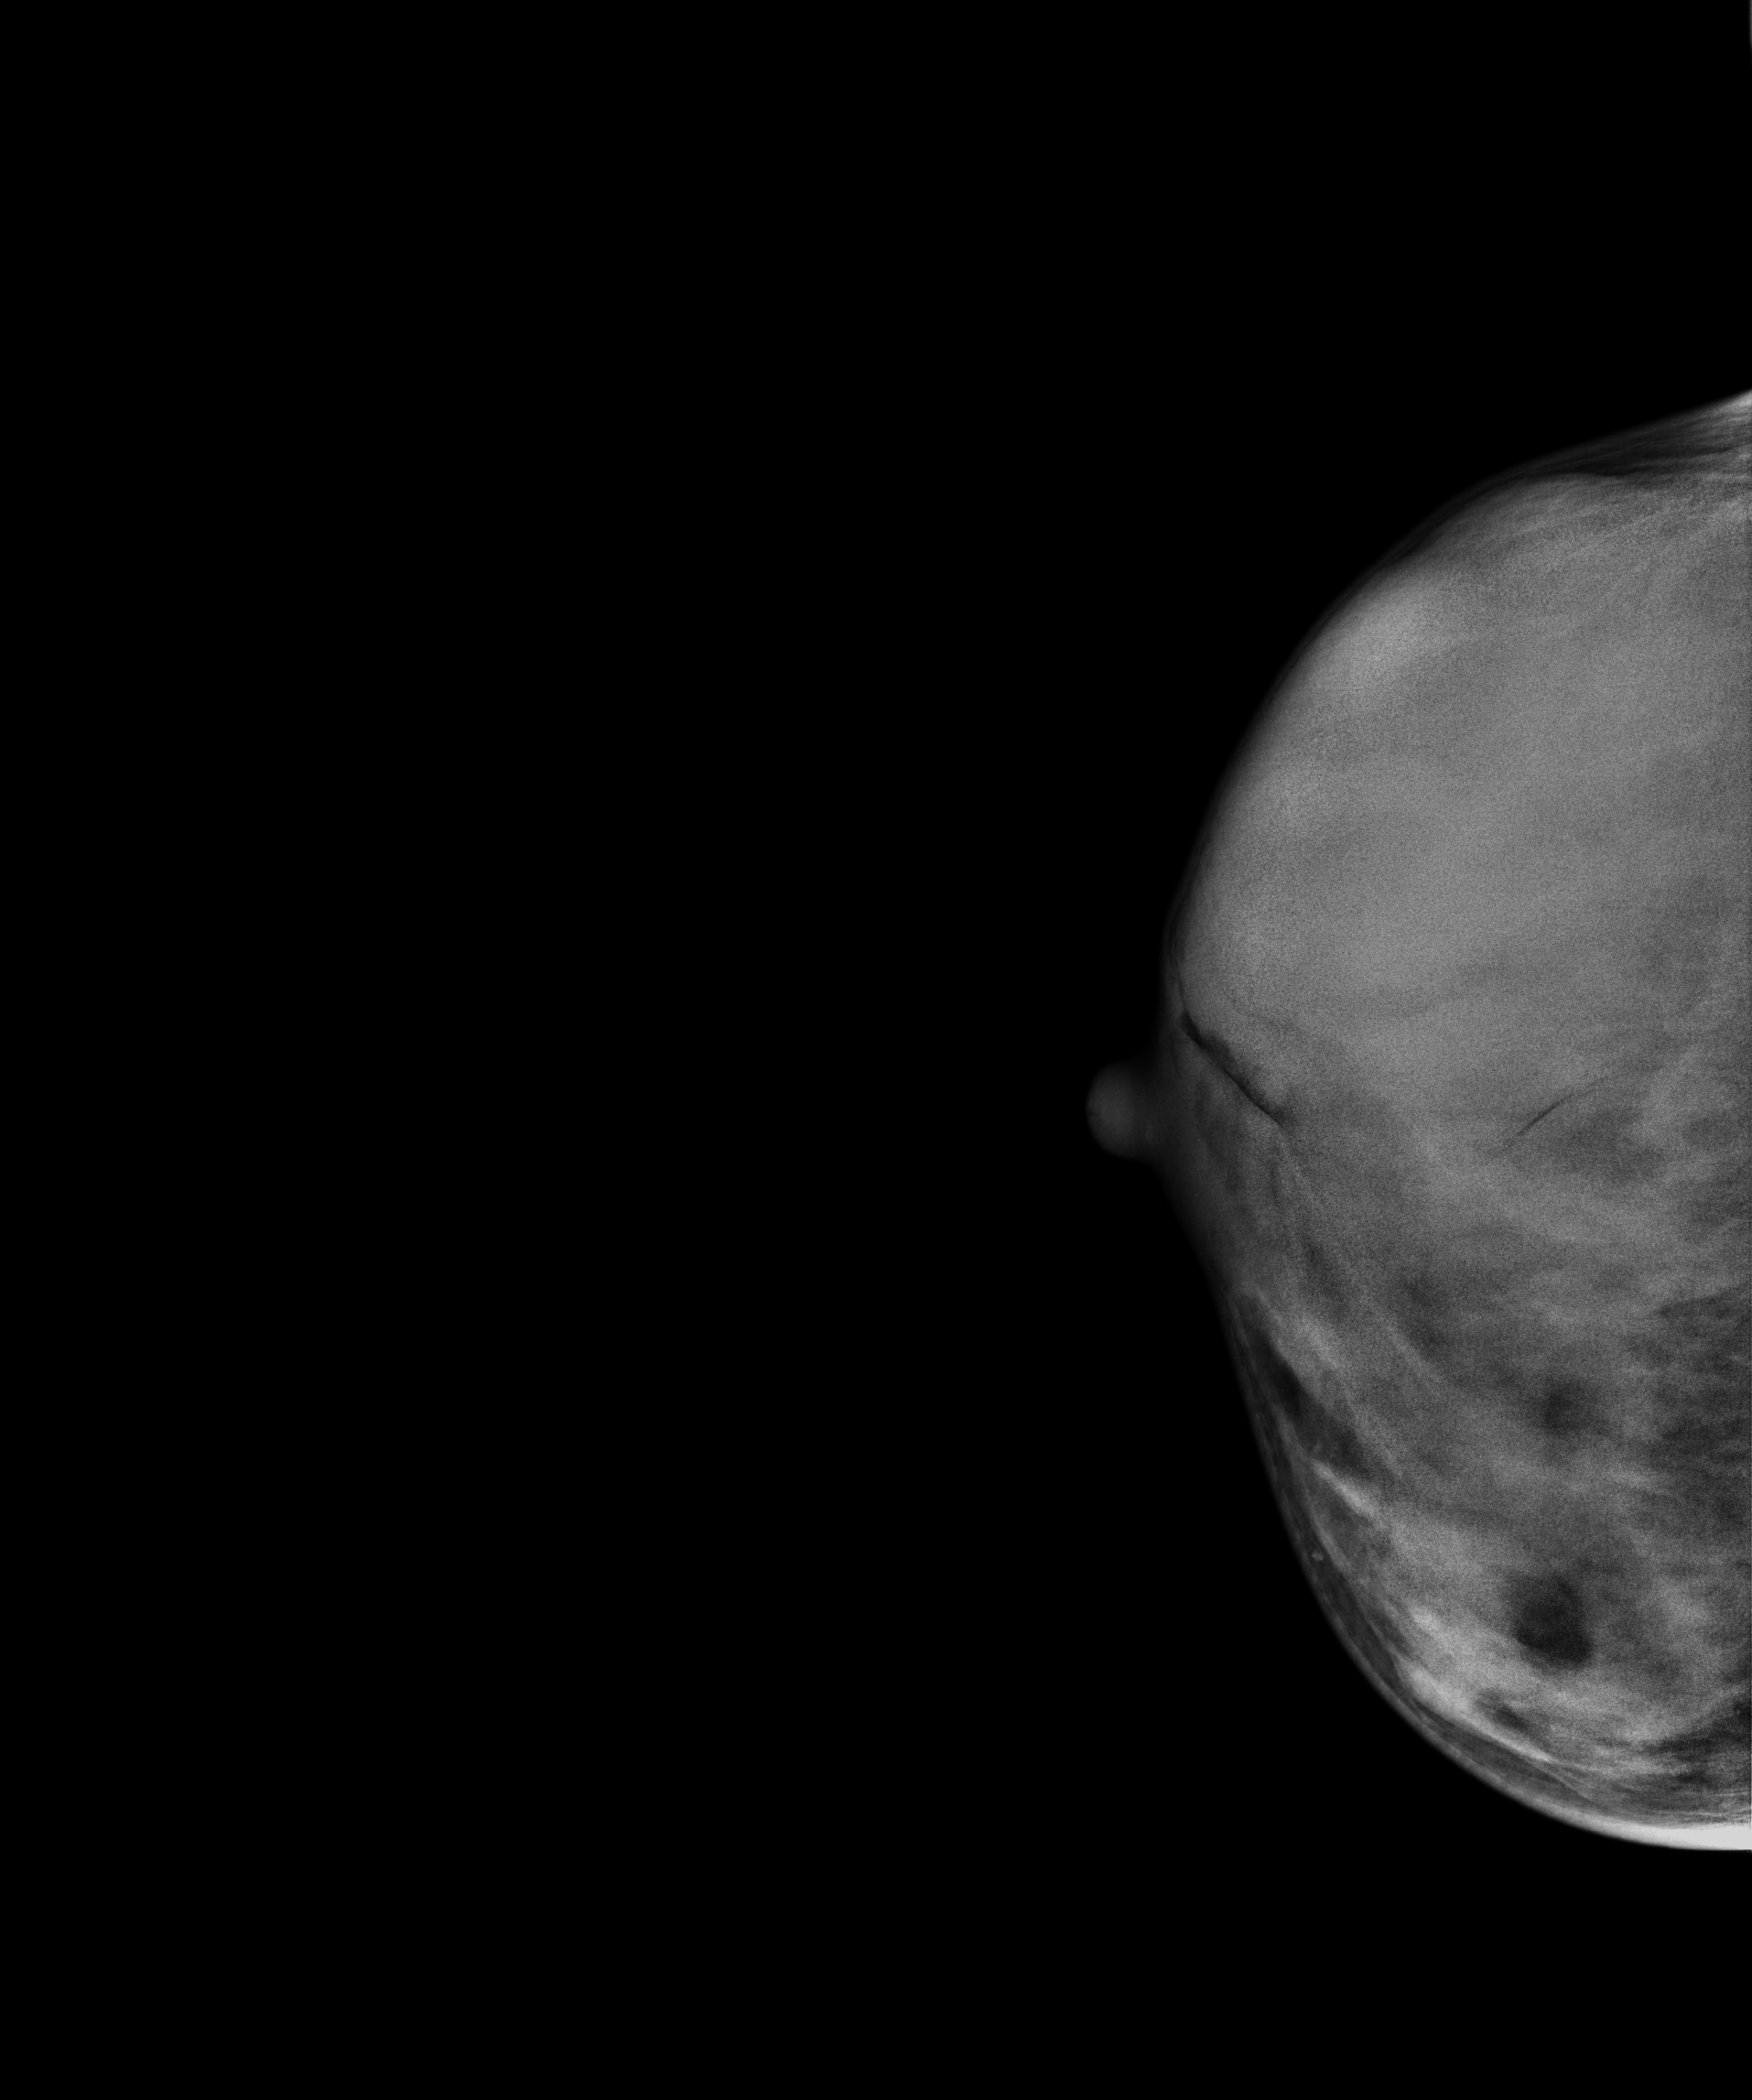
Digital mammography. Right breast, CC projection. Patient age 24.
This breast has a mass, biopsy-confirmed benign.